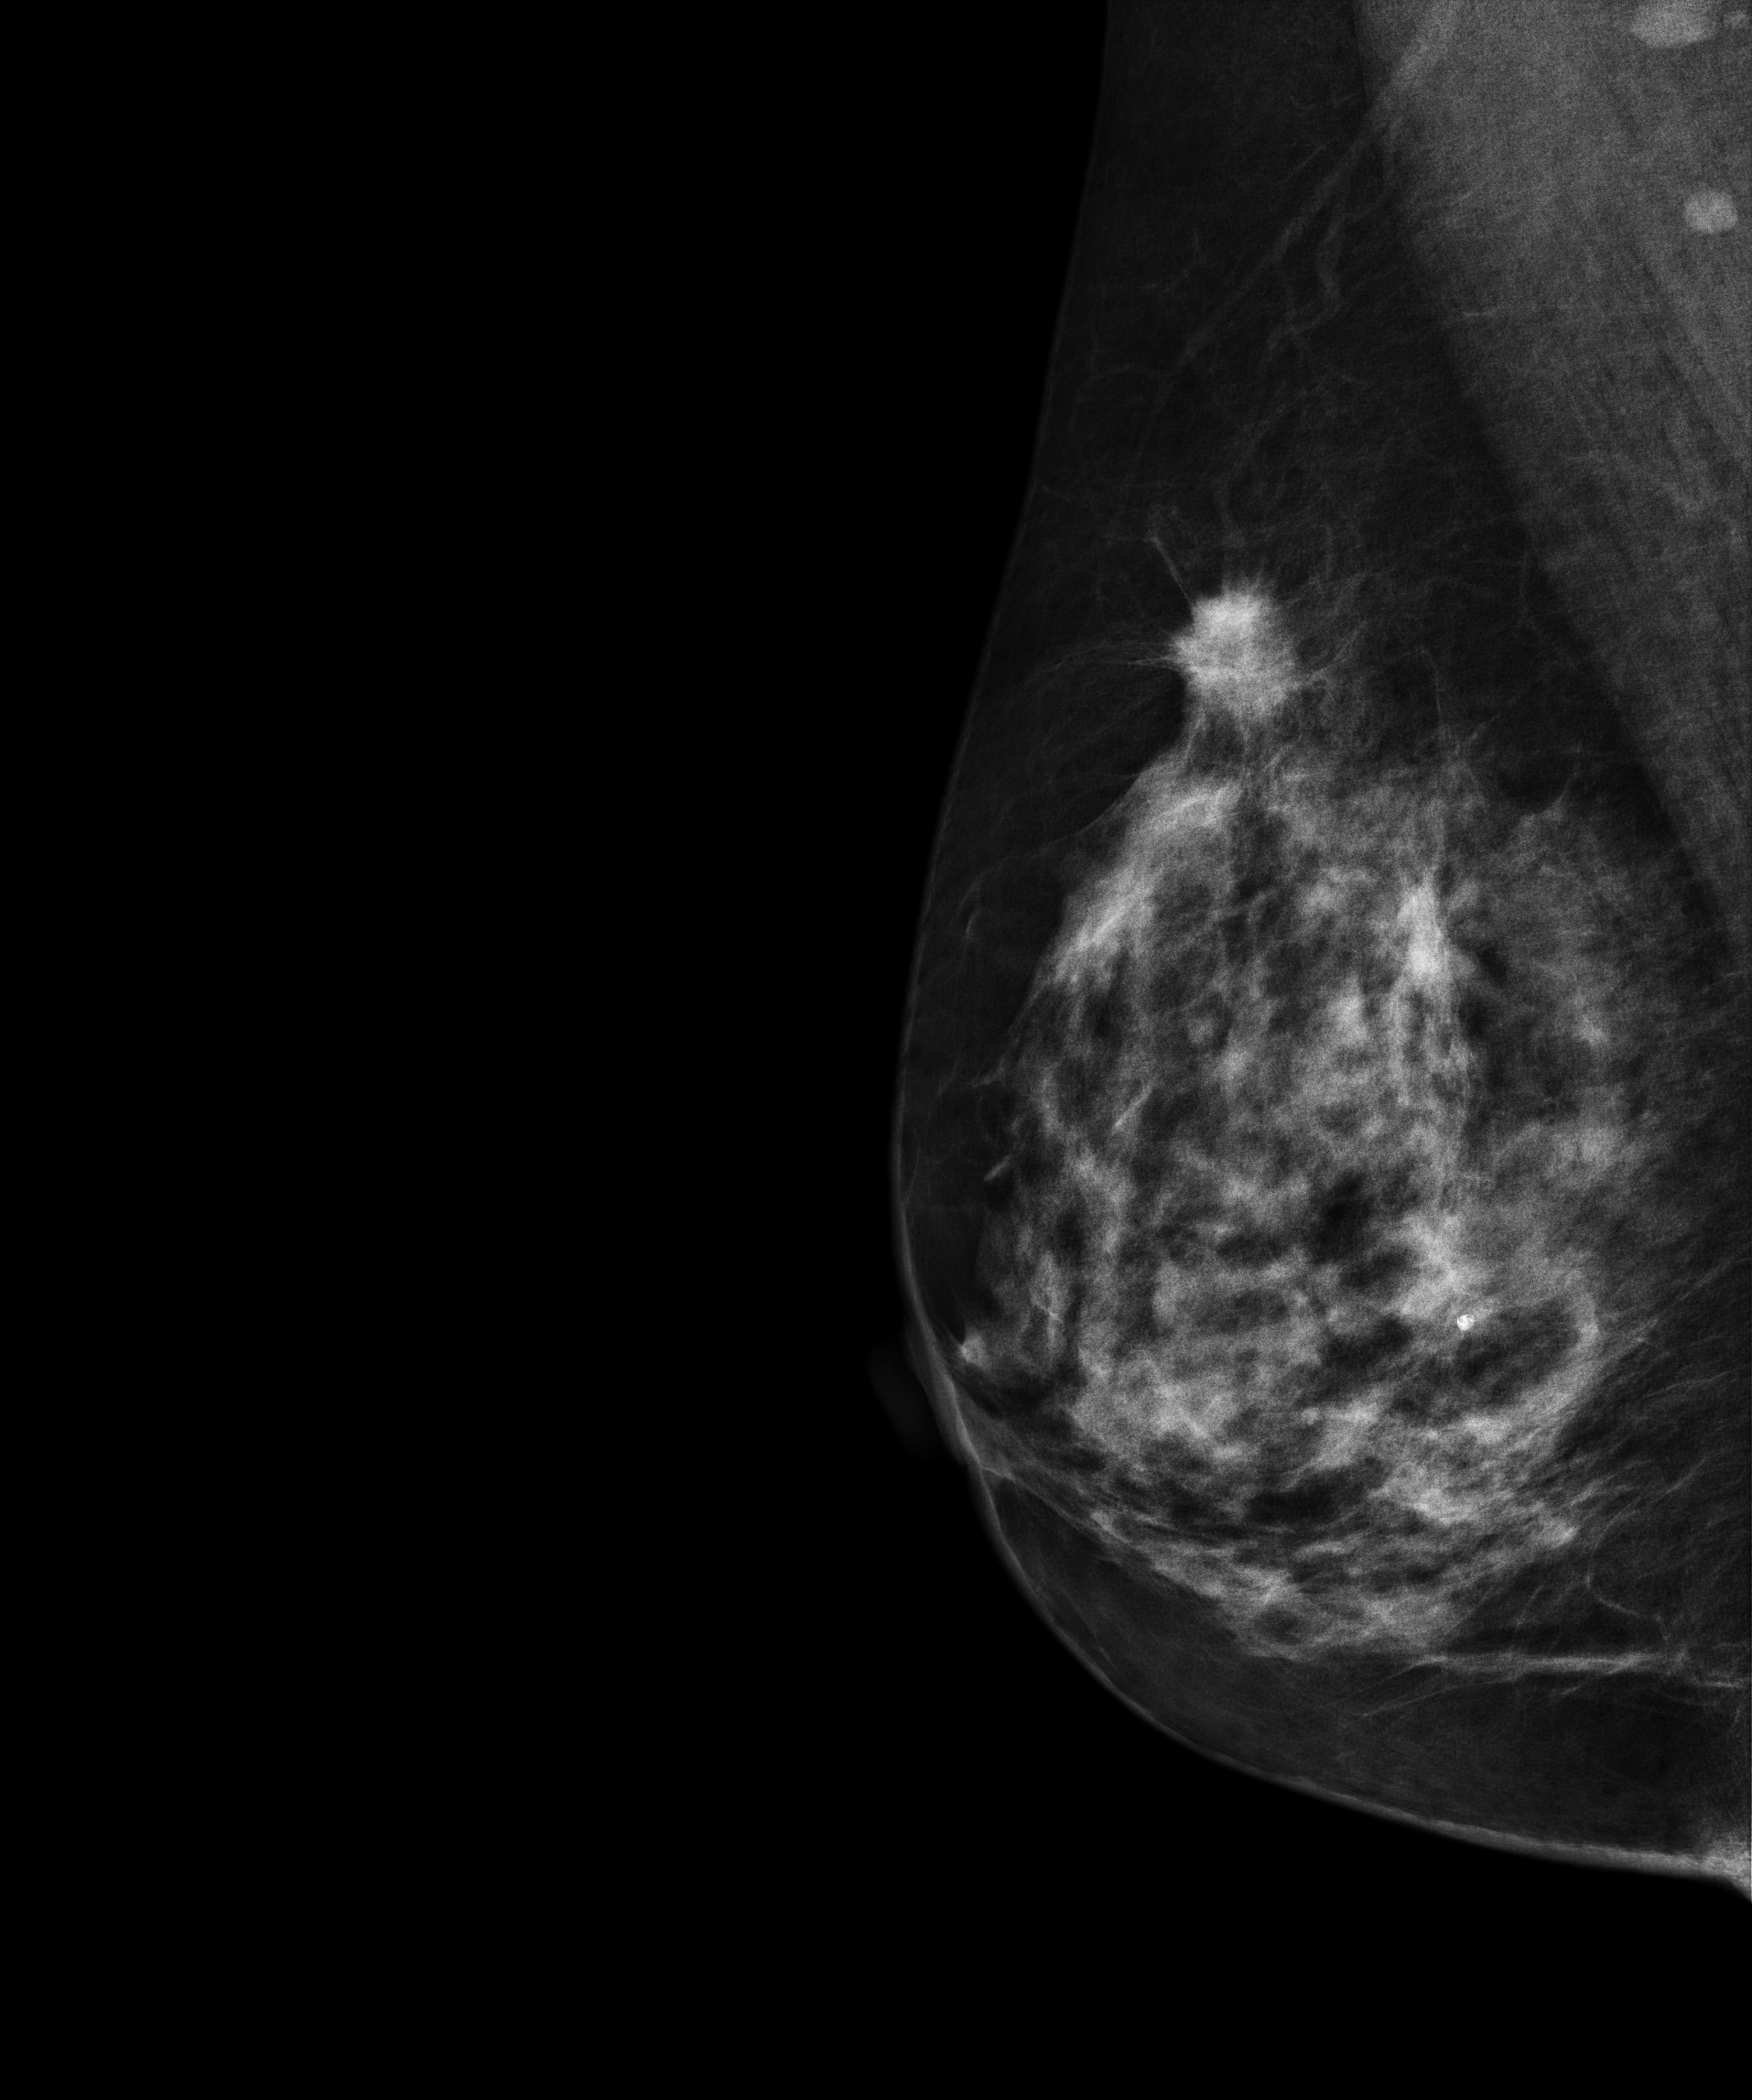
Mammogram, right breast, medio-lateral oblique view. Patient age 58.
This breast has a mass, biopsy-proven malignant. Molecular subtype: luminal A.